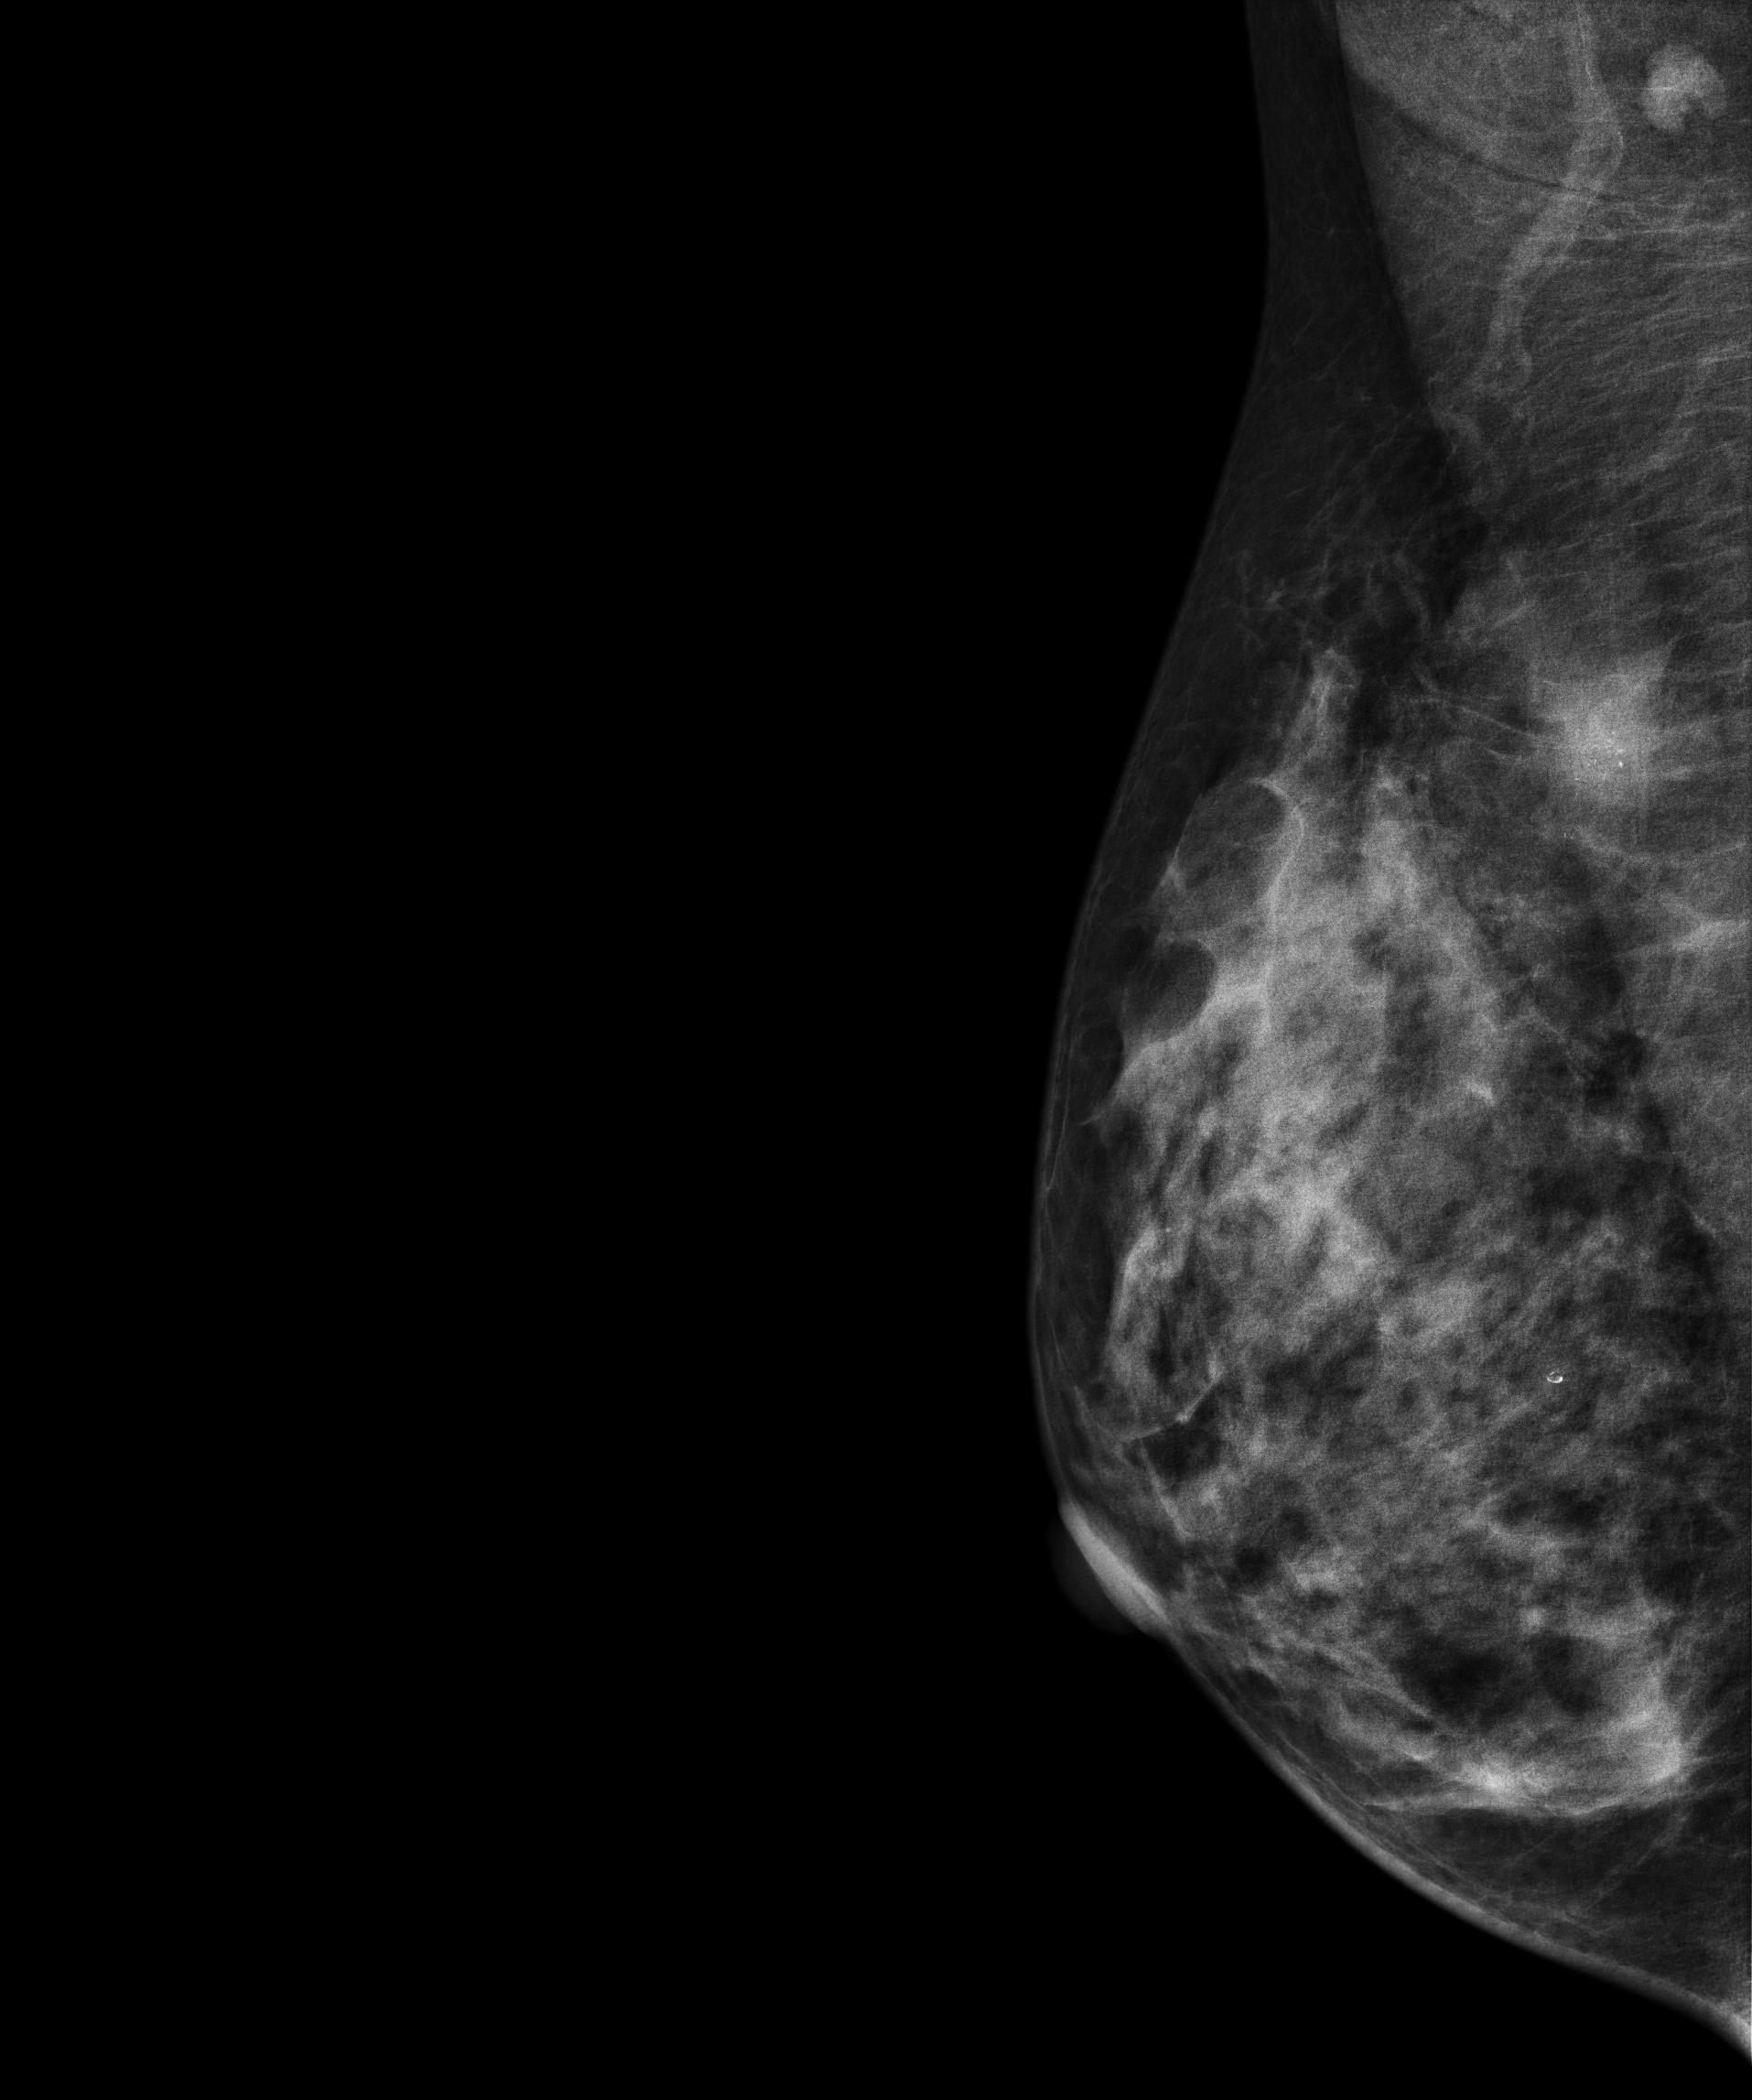
Mammogram — right MLO. Patient age 45.
This breast has a mass and calcifications, biopsy-confirmed malignant. Molecular subtype: triple-negative.